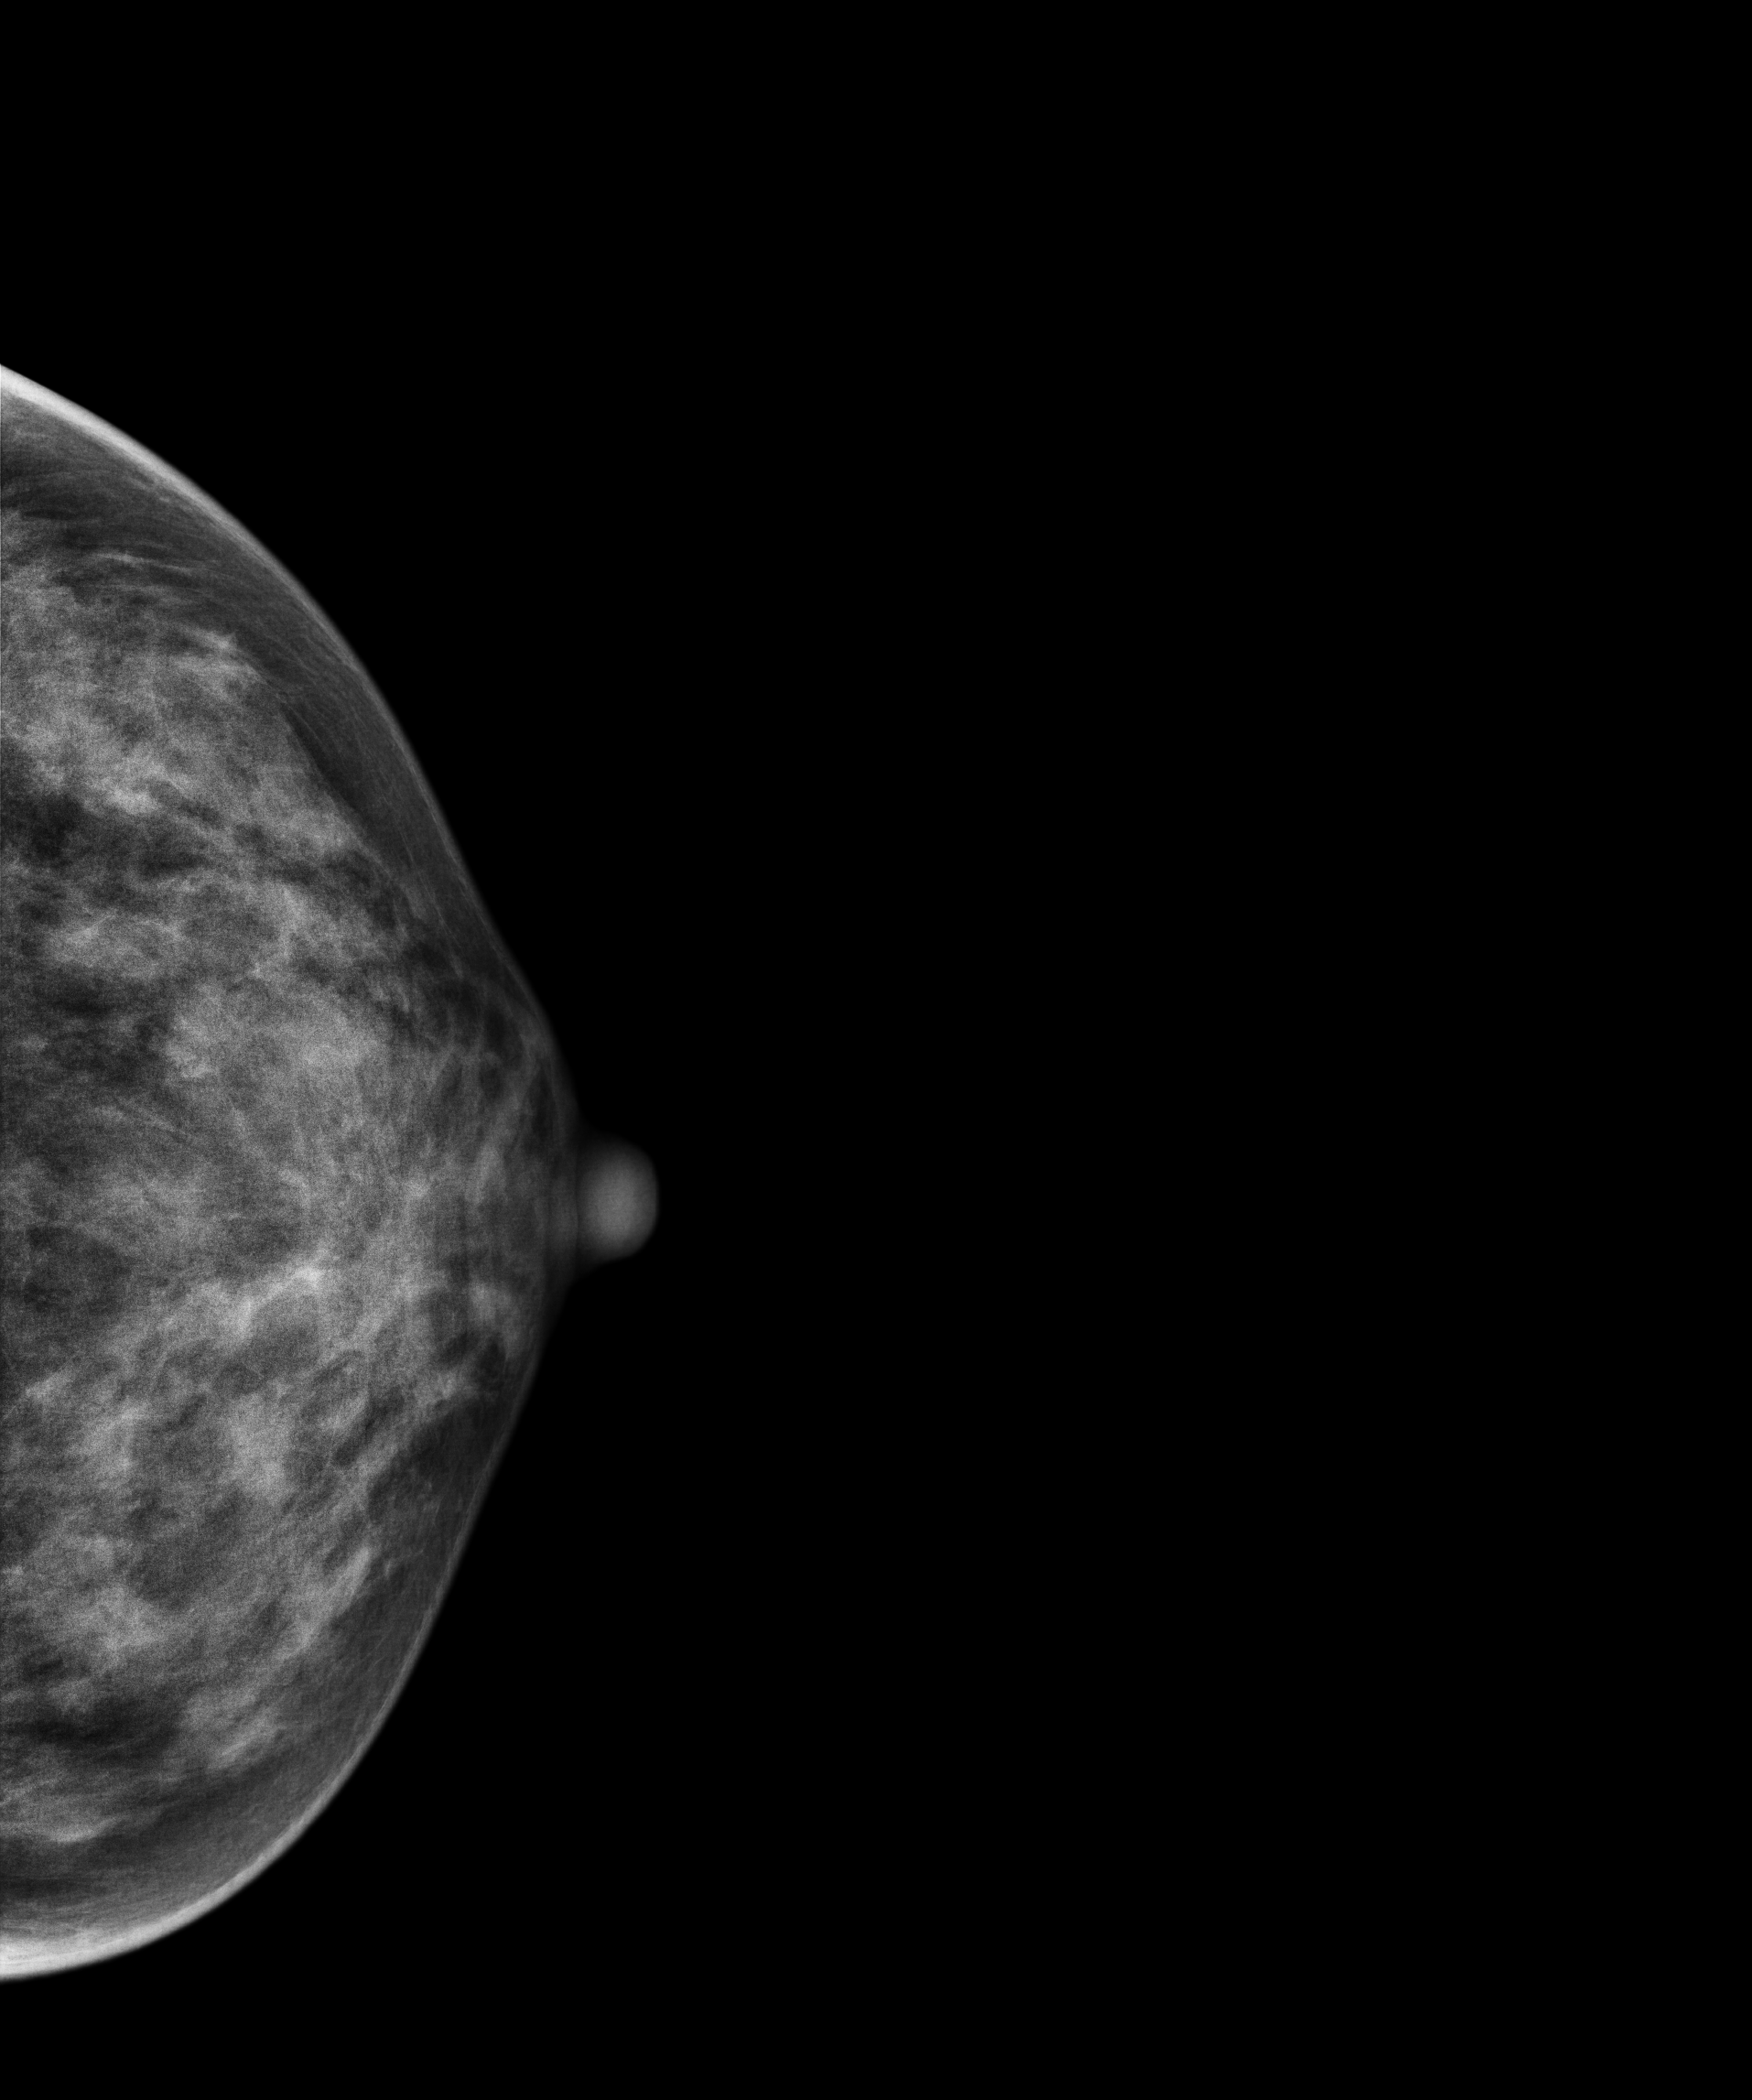
Left-breast mammogram, CC. Patient age 40.
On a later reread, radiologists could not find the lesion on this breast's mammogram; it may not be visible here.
This breast has a mass, histologically confirmed benign.